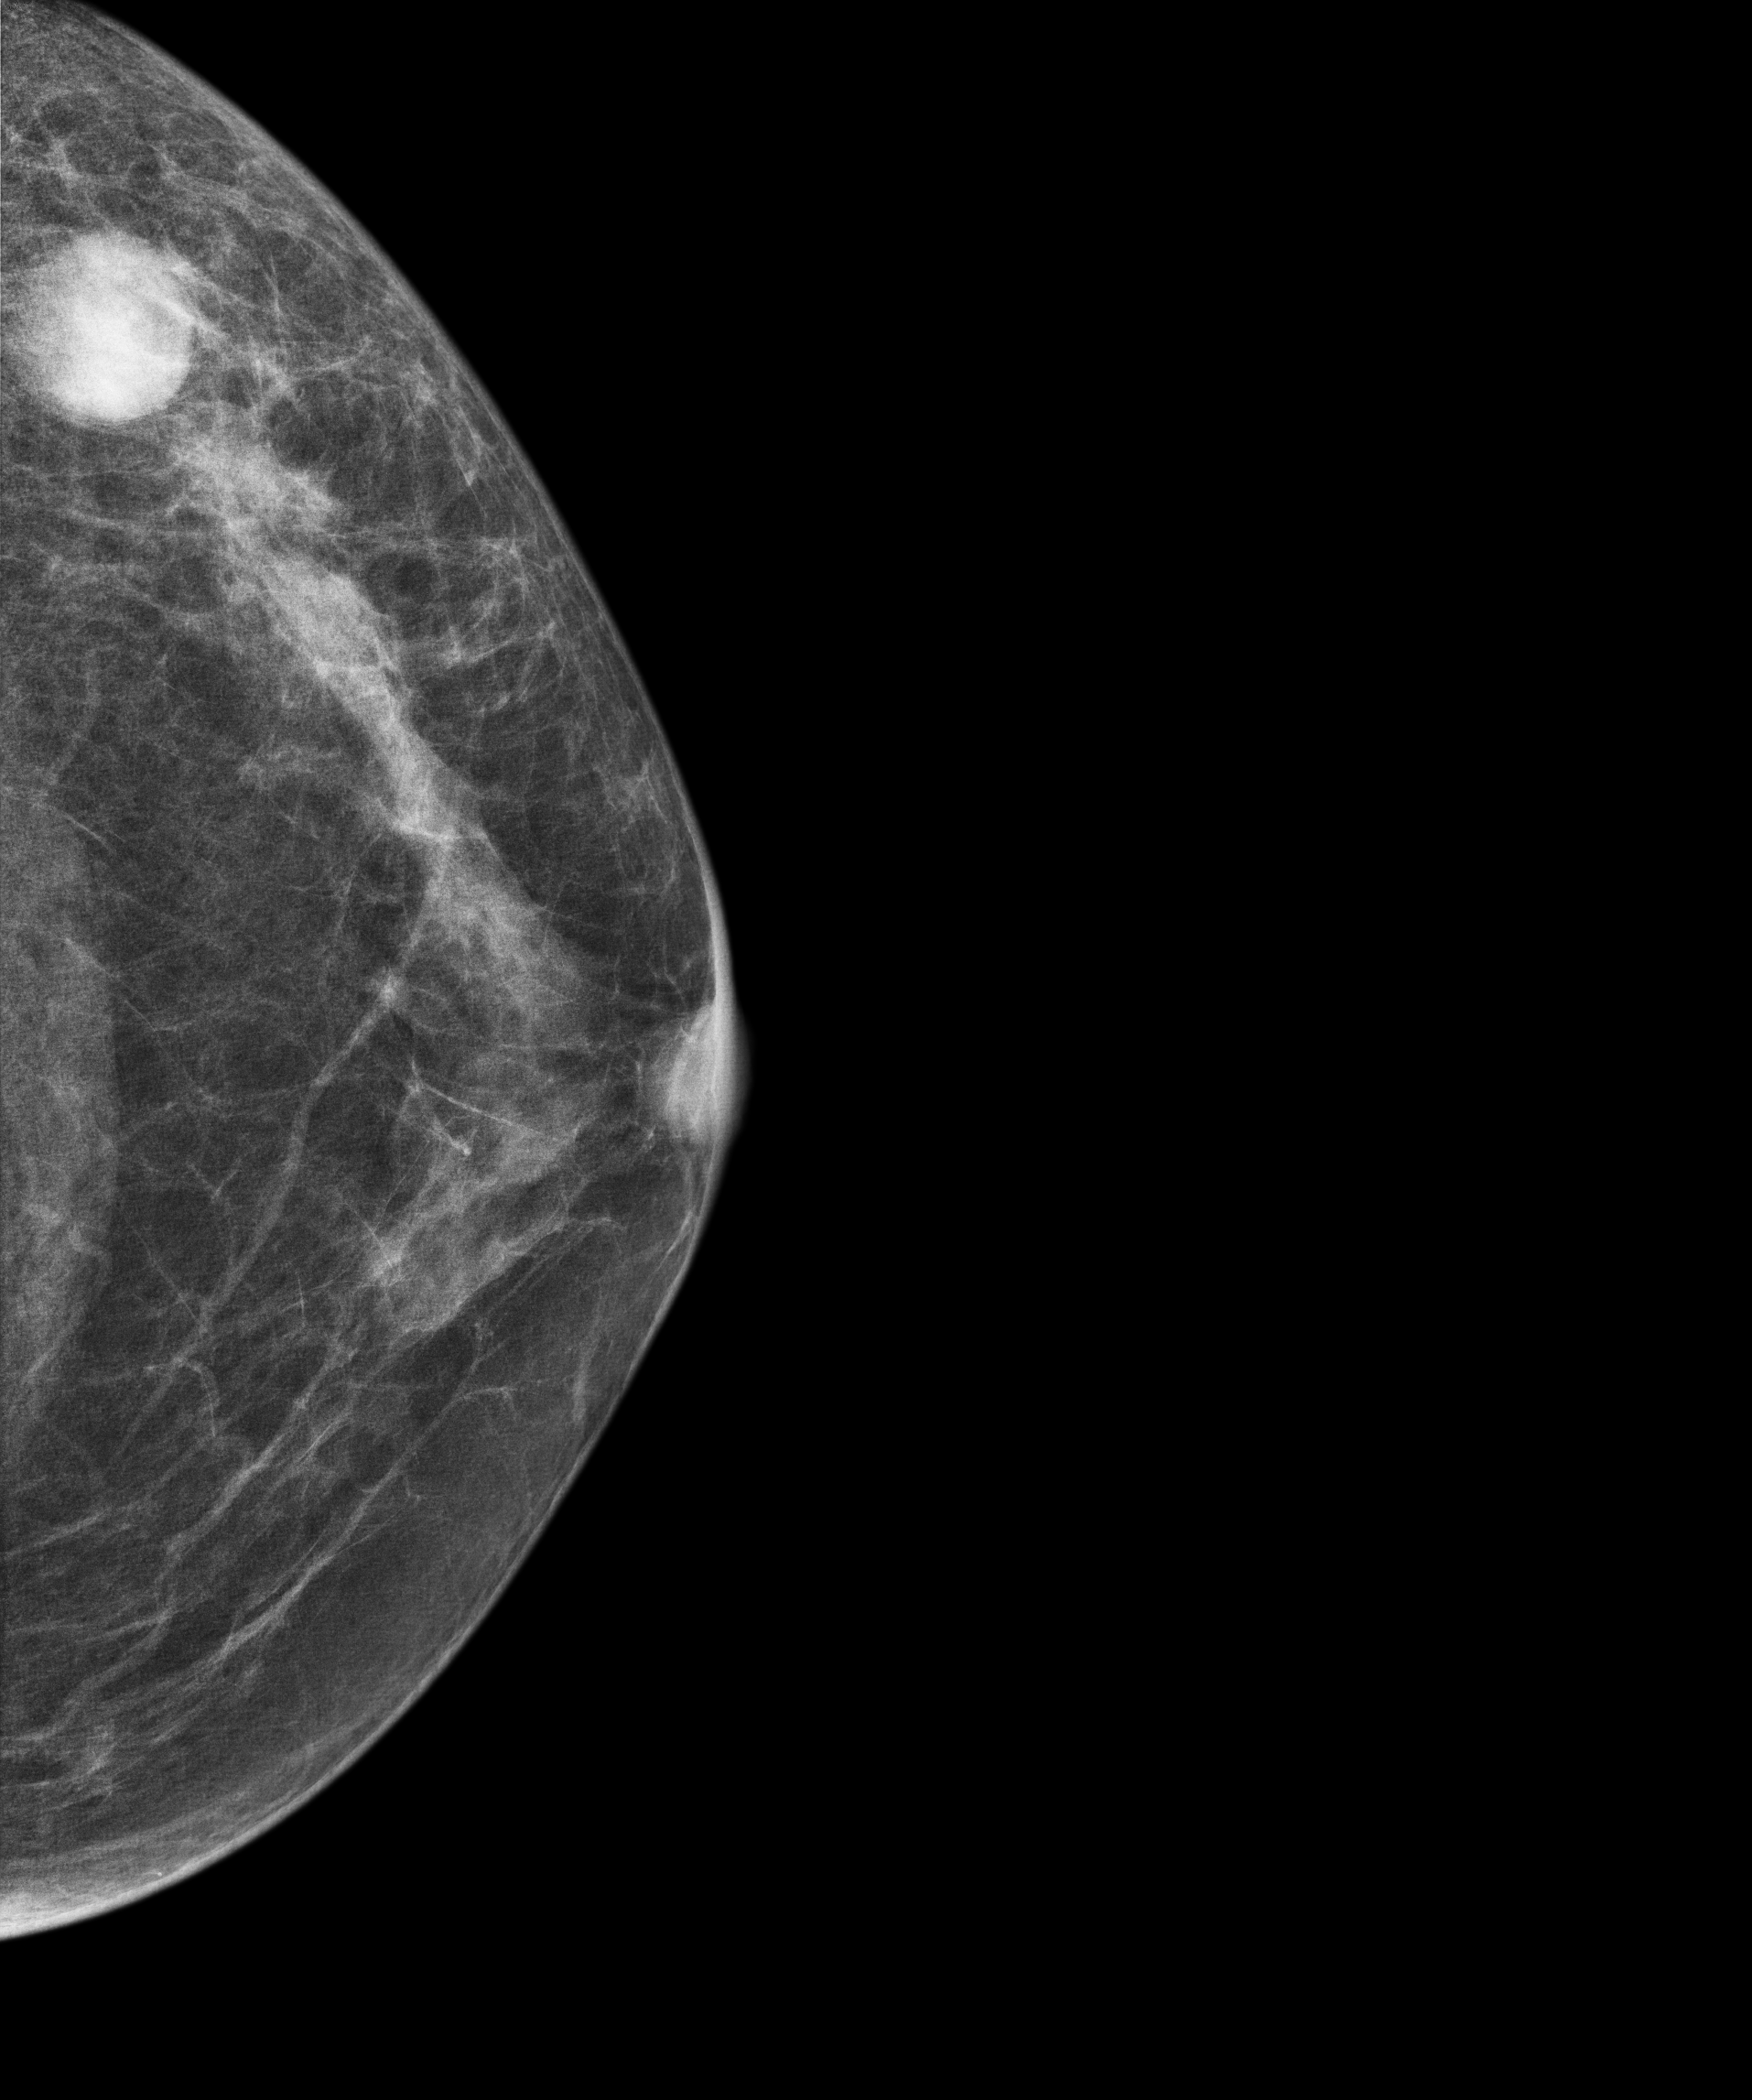
Digital mammography. Left breast, cranio-caudal projection. 66-year-old patient.
This breast has a mass, biopsy-proven malignant.